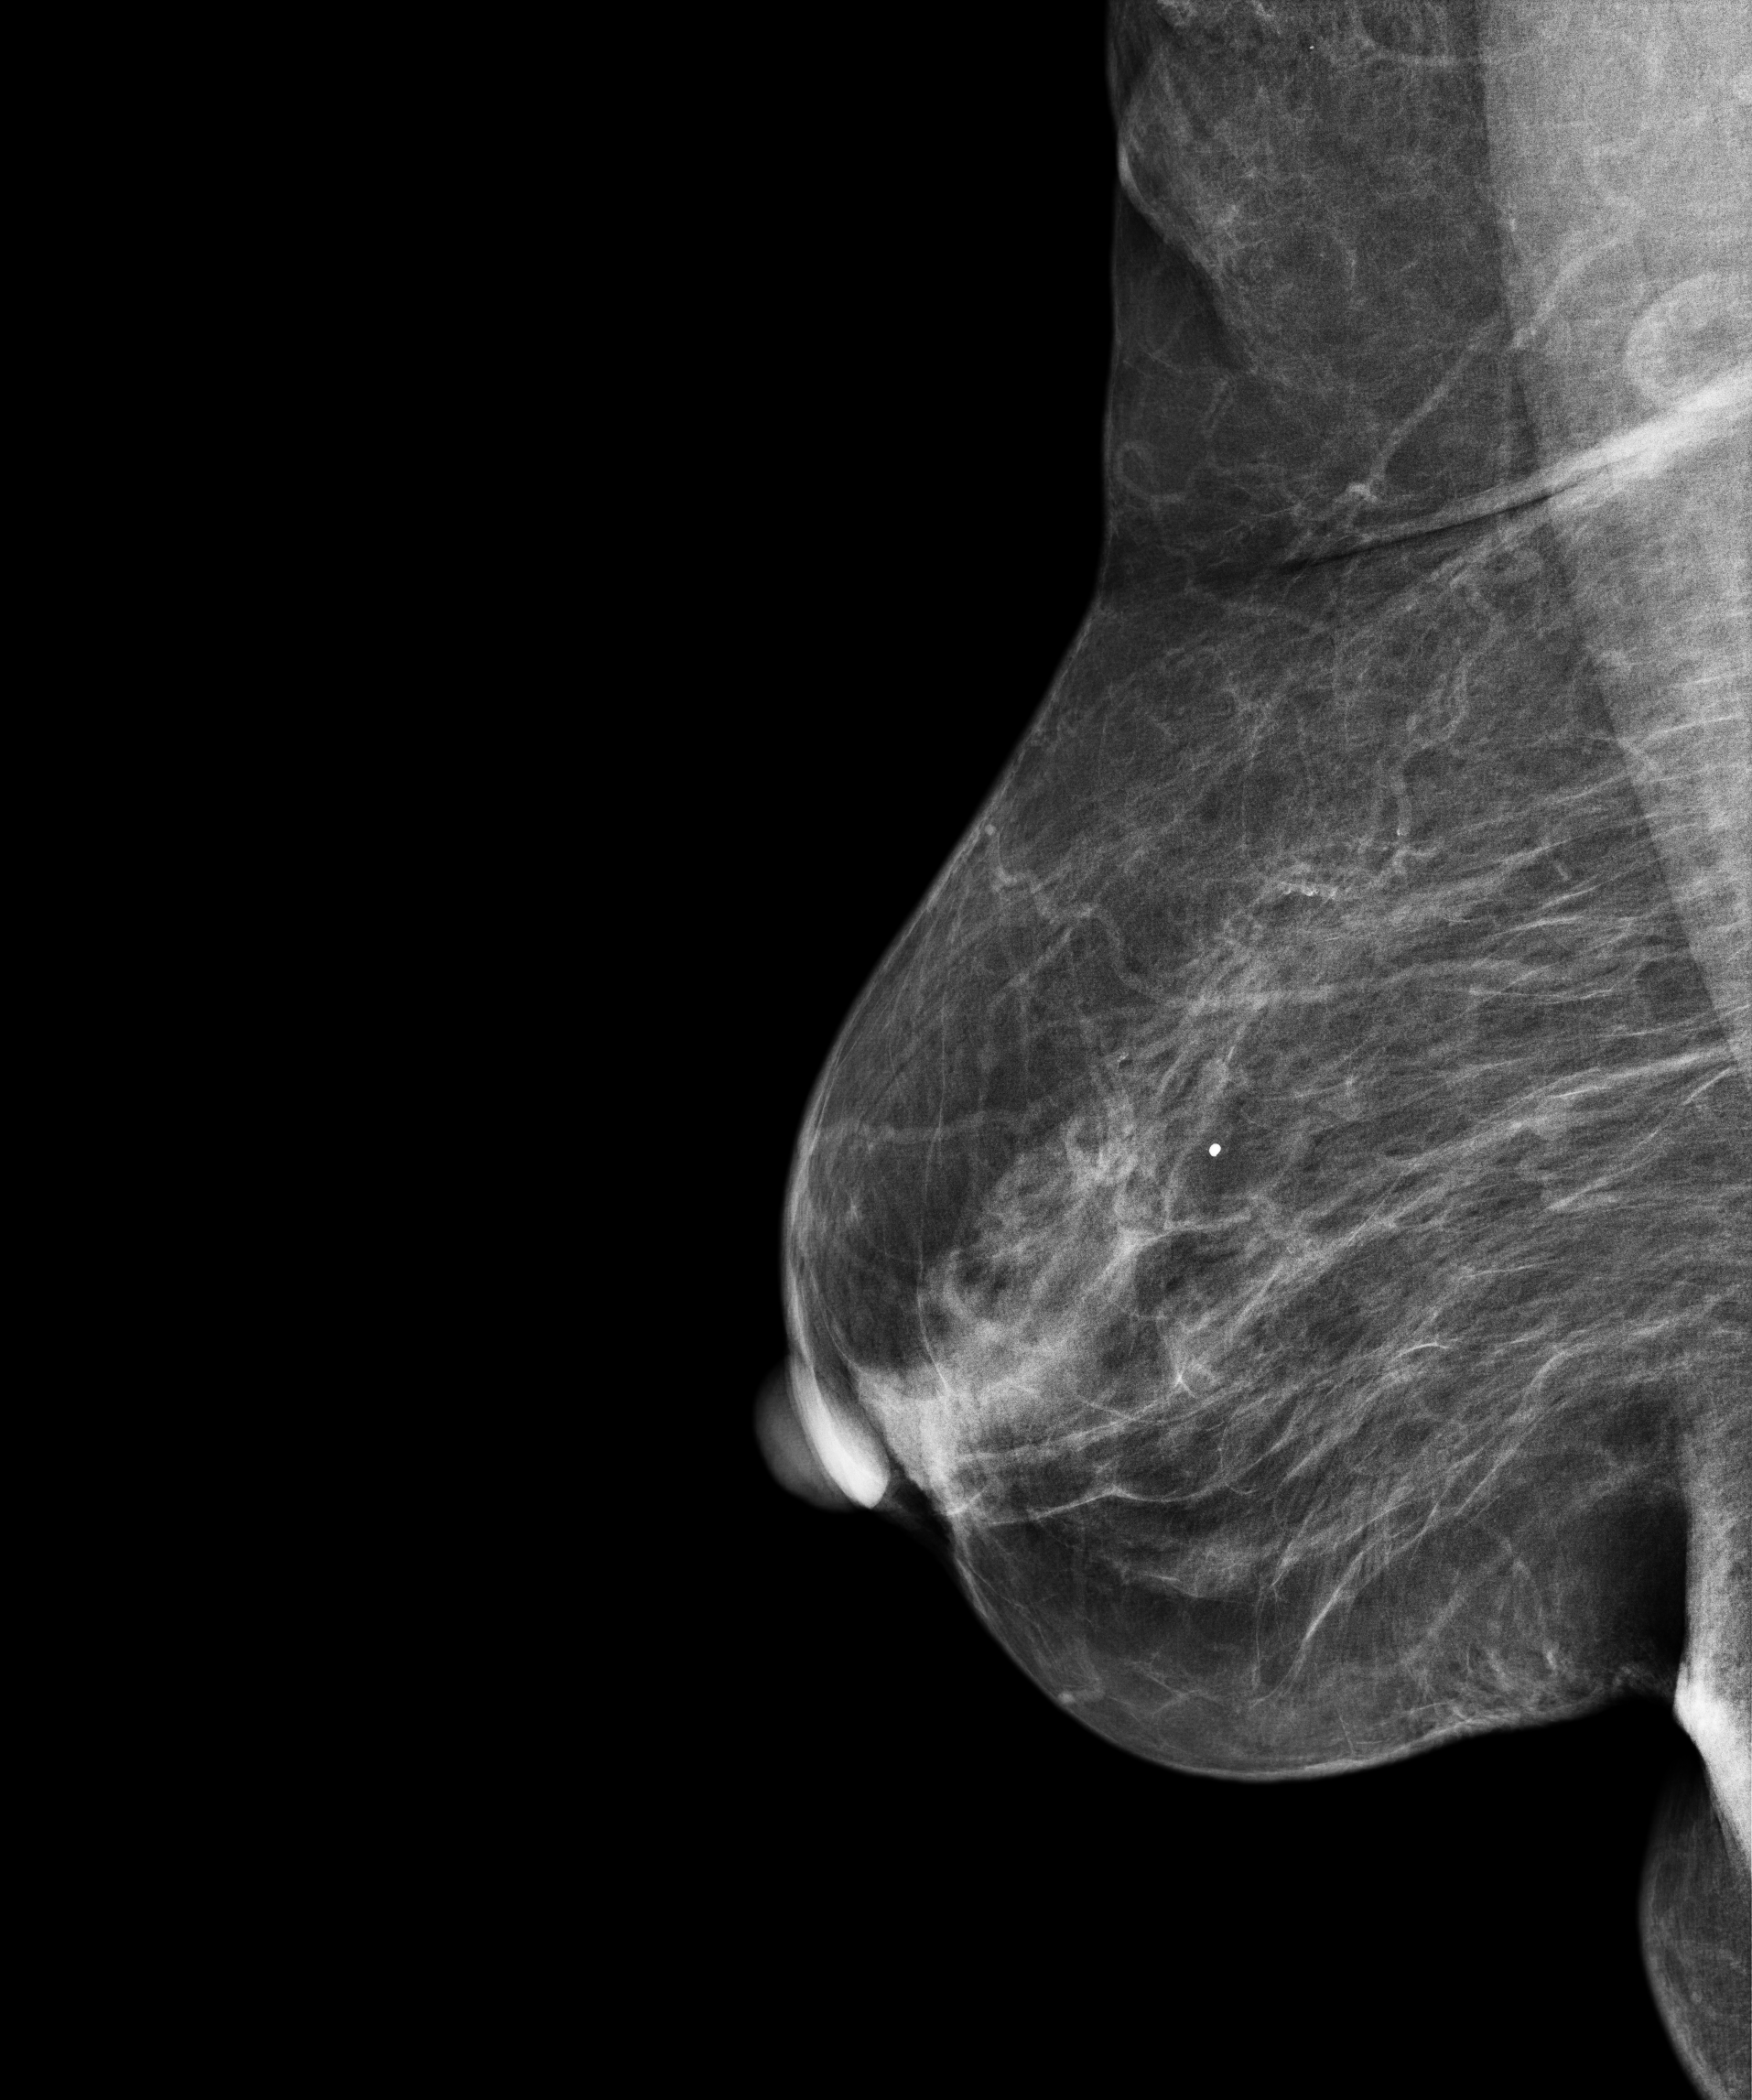
Right-breast mammogram, medio-lateral oblique. 83 y/o patient.
Contralateral breast — no documented abnormality on this side.